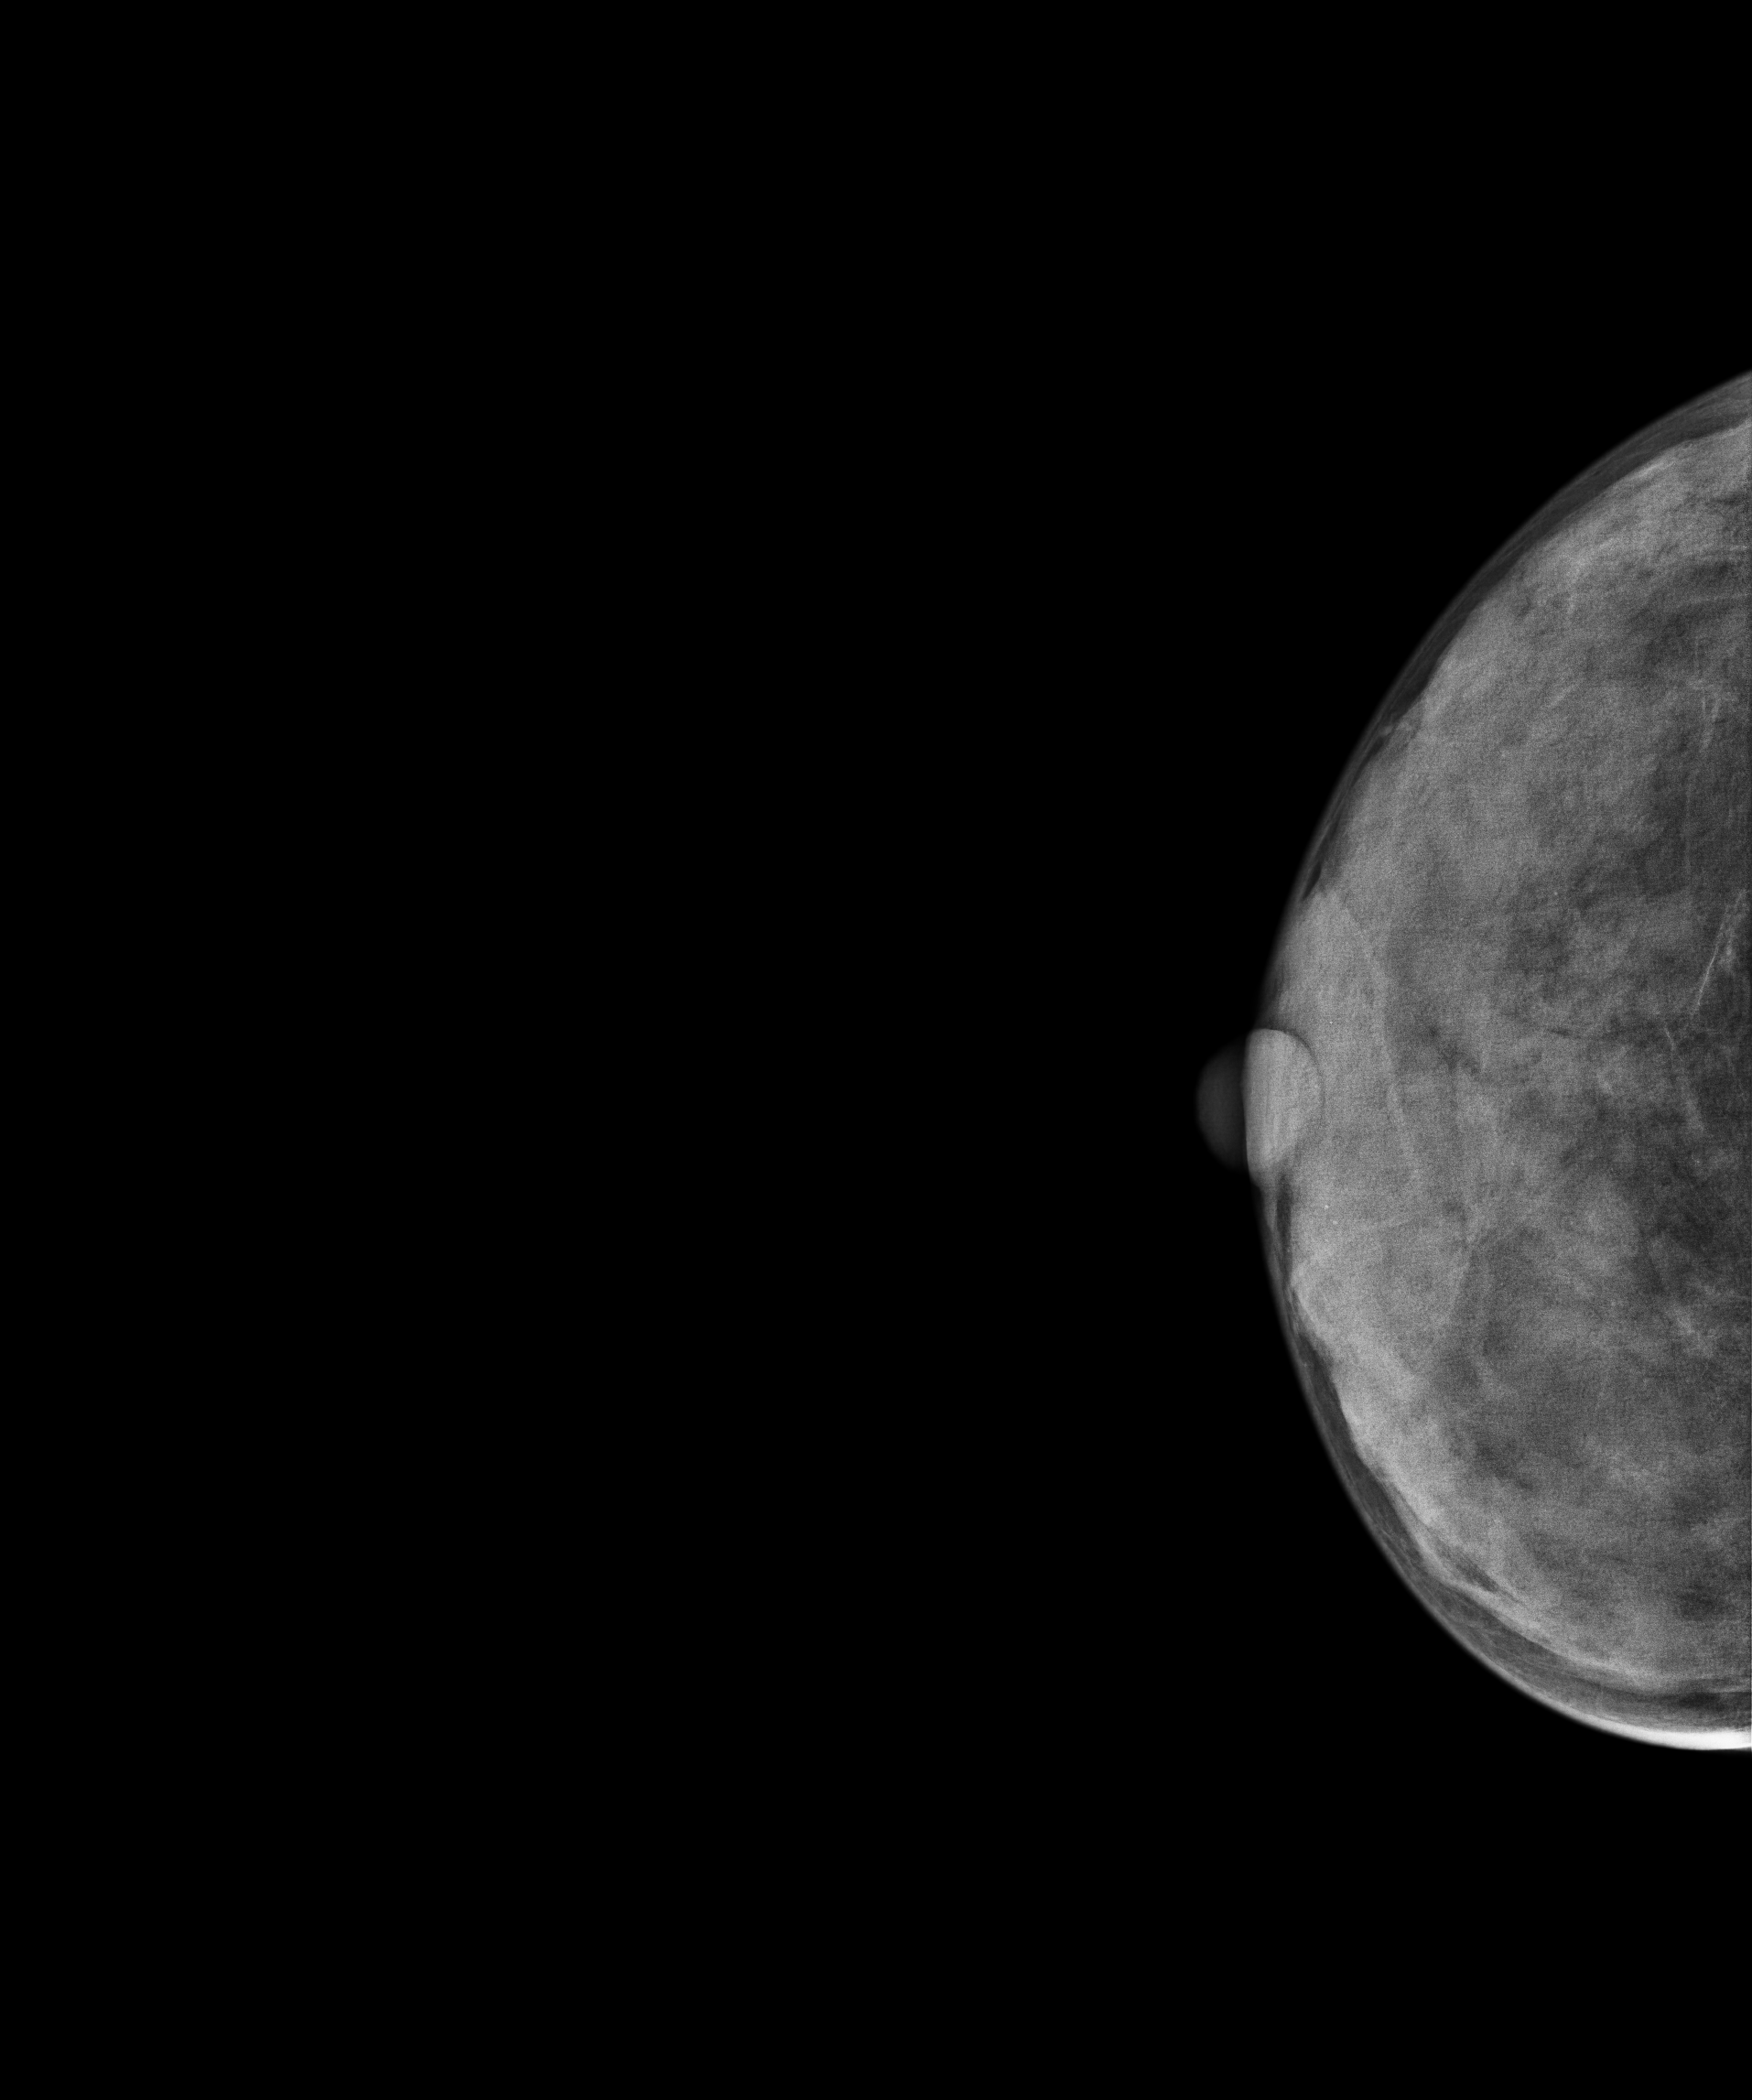
Digital mammography. Right breast, CC projection. 38-year-old patient.
Contralateral breast — no documented abnormality on this side.